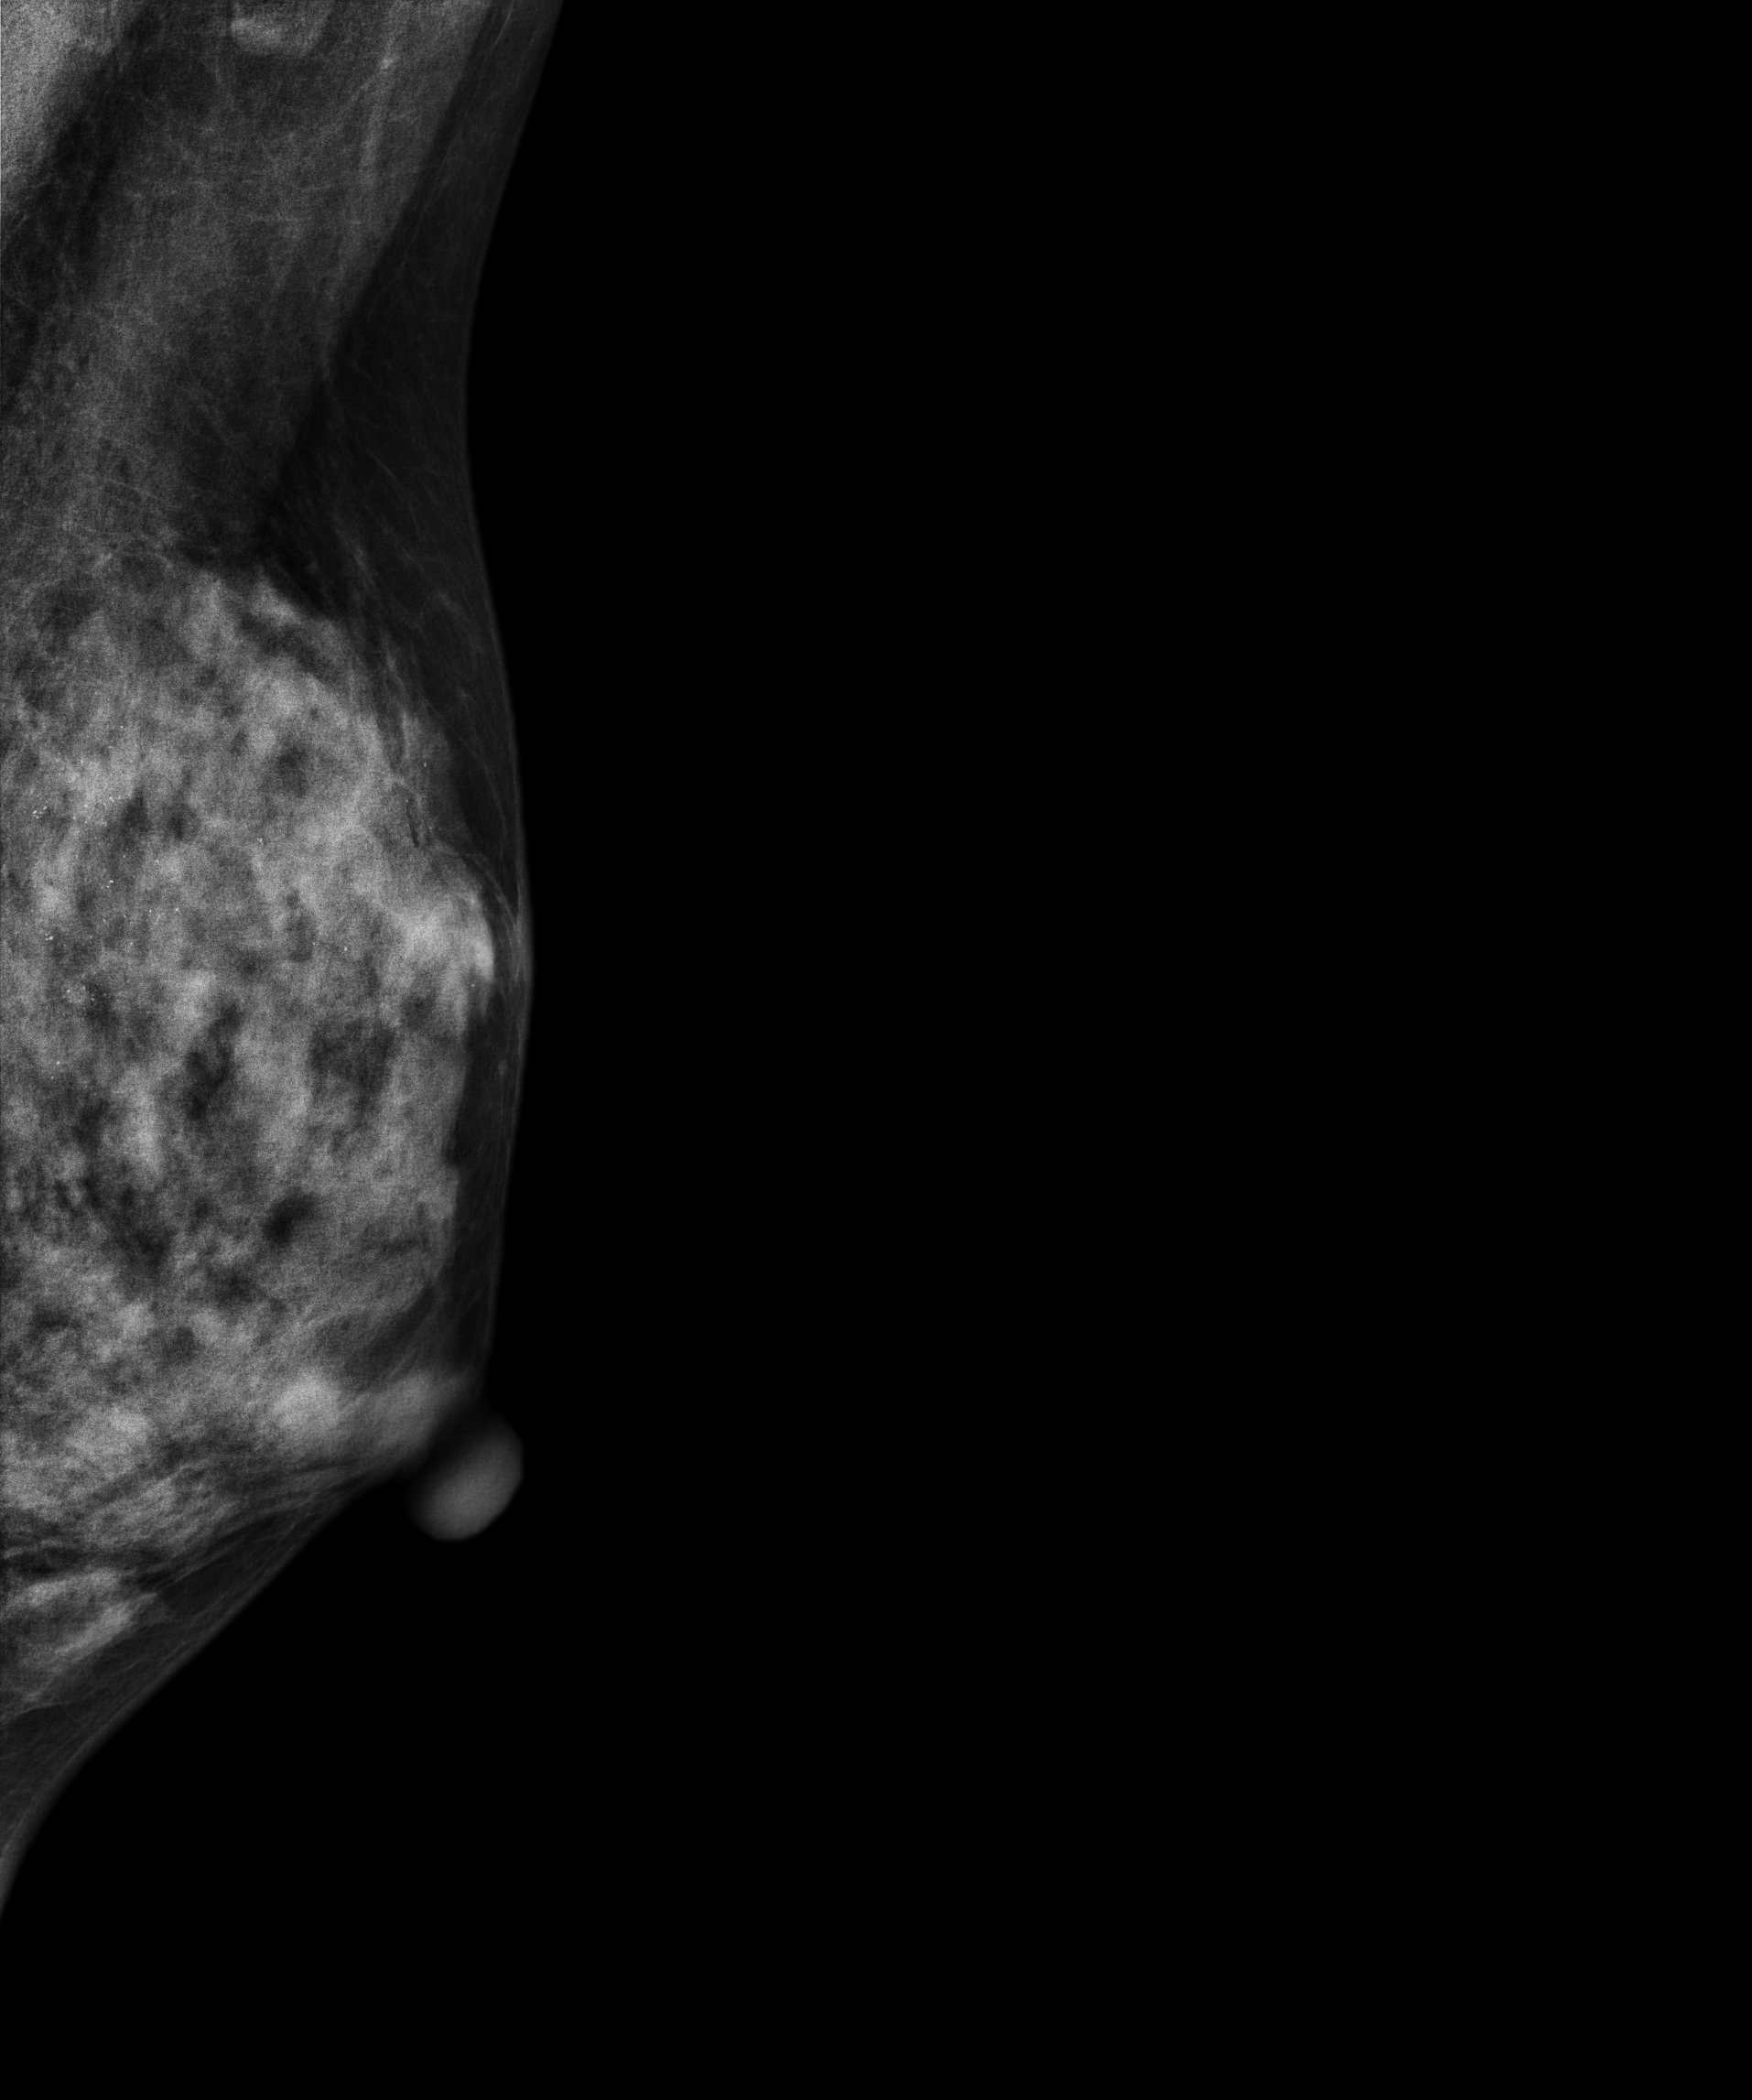
Left-breast mammogram, medio-lateral oblique. 40-year-old patient.
This breast has calcifications, biopsy-proven benign.